Cranio-caudal mammogram of the right breast. 48-year-old patient.
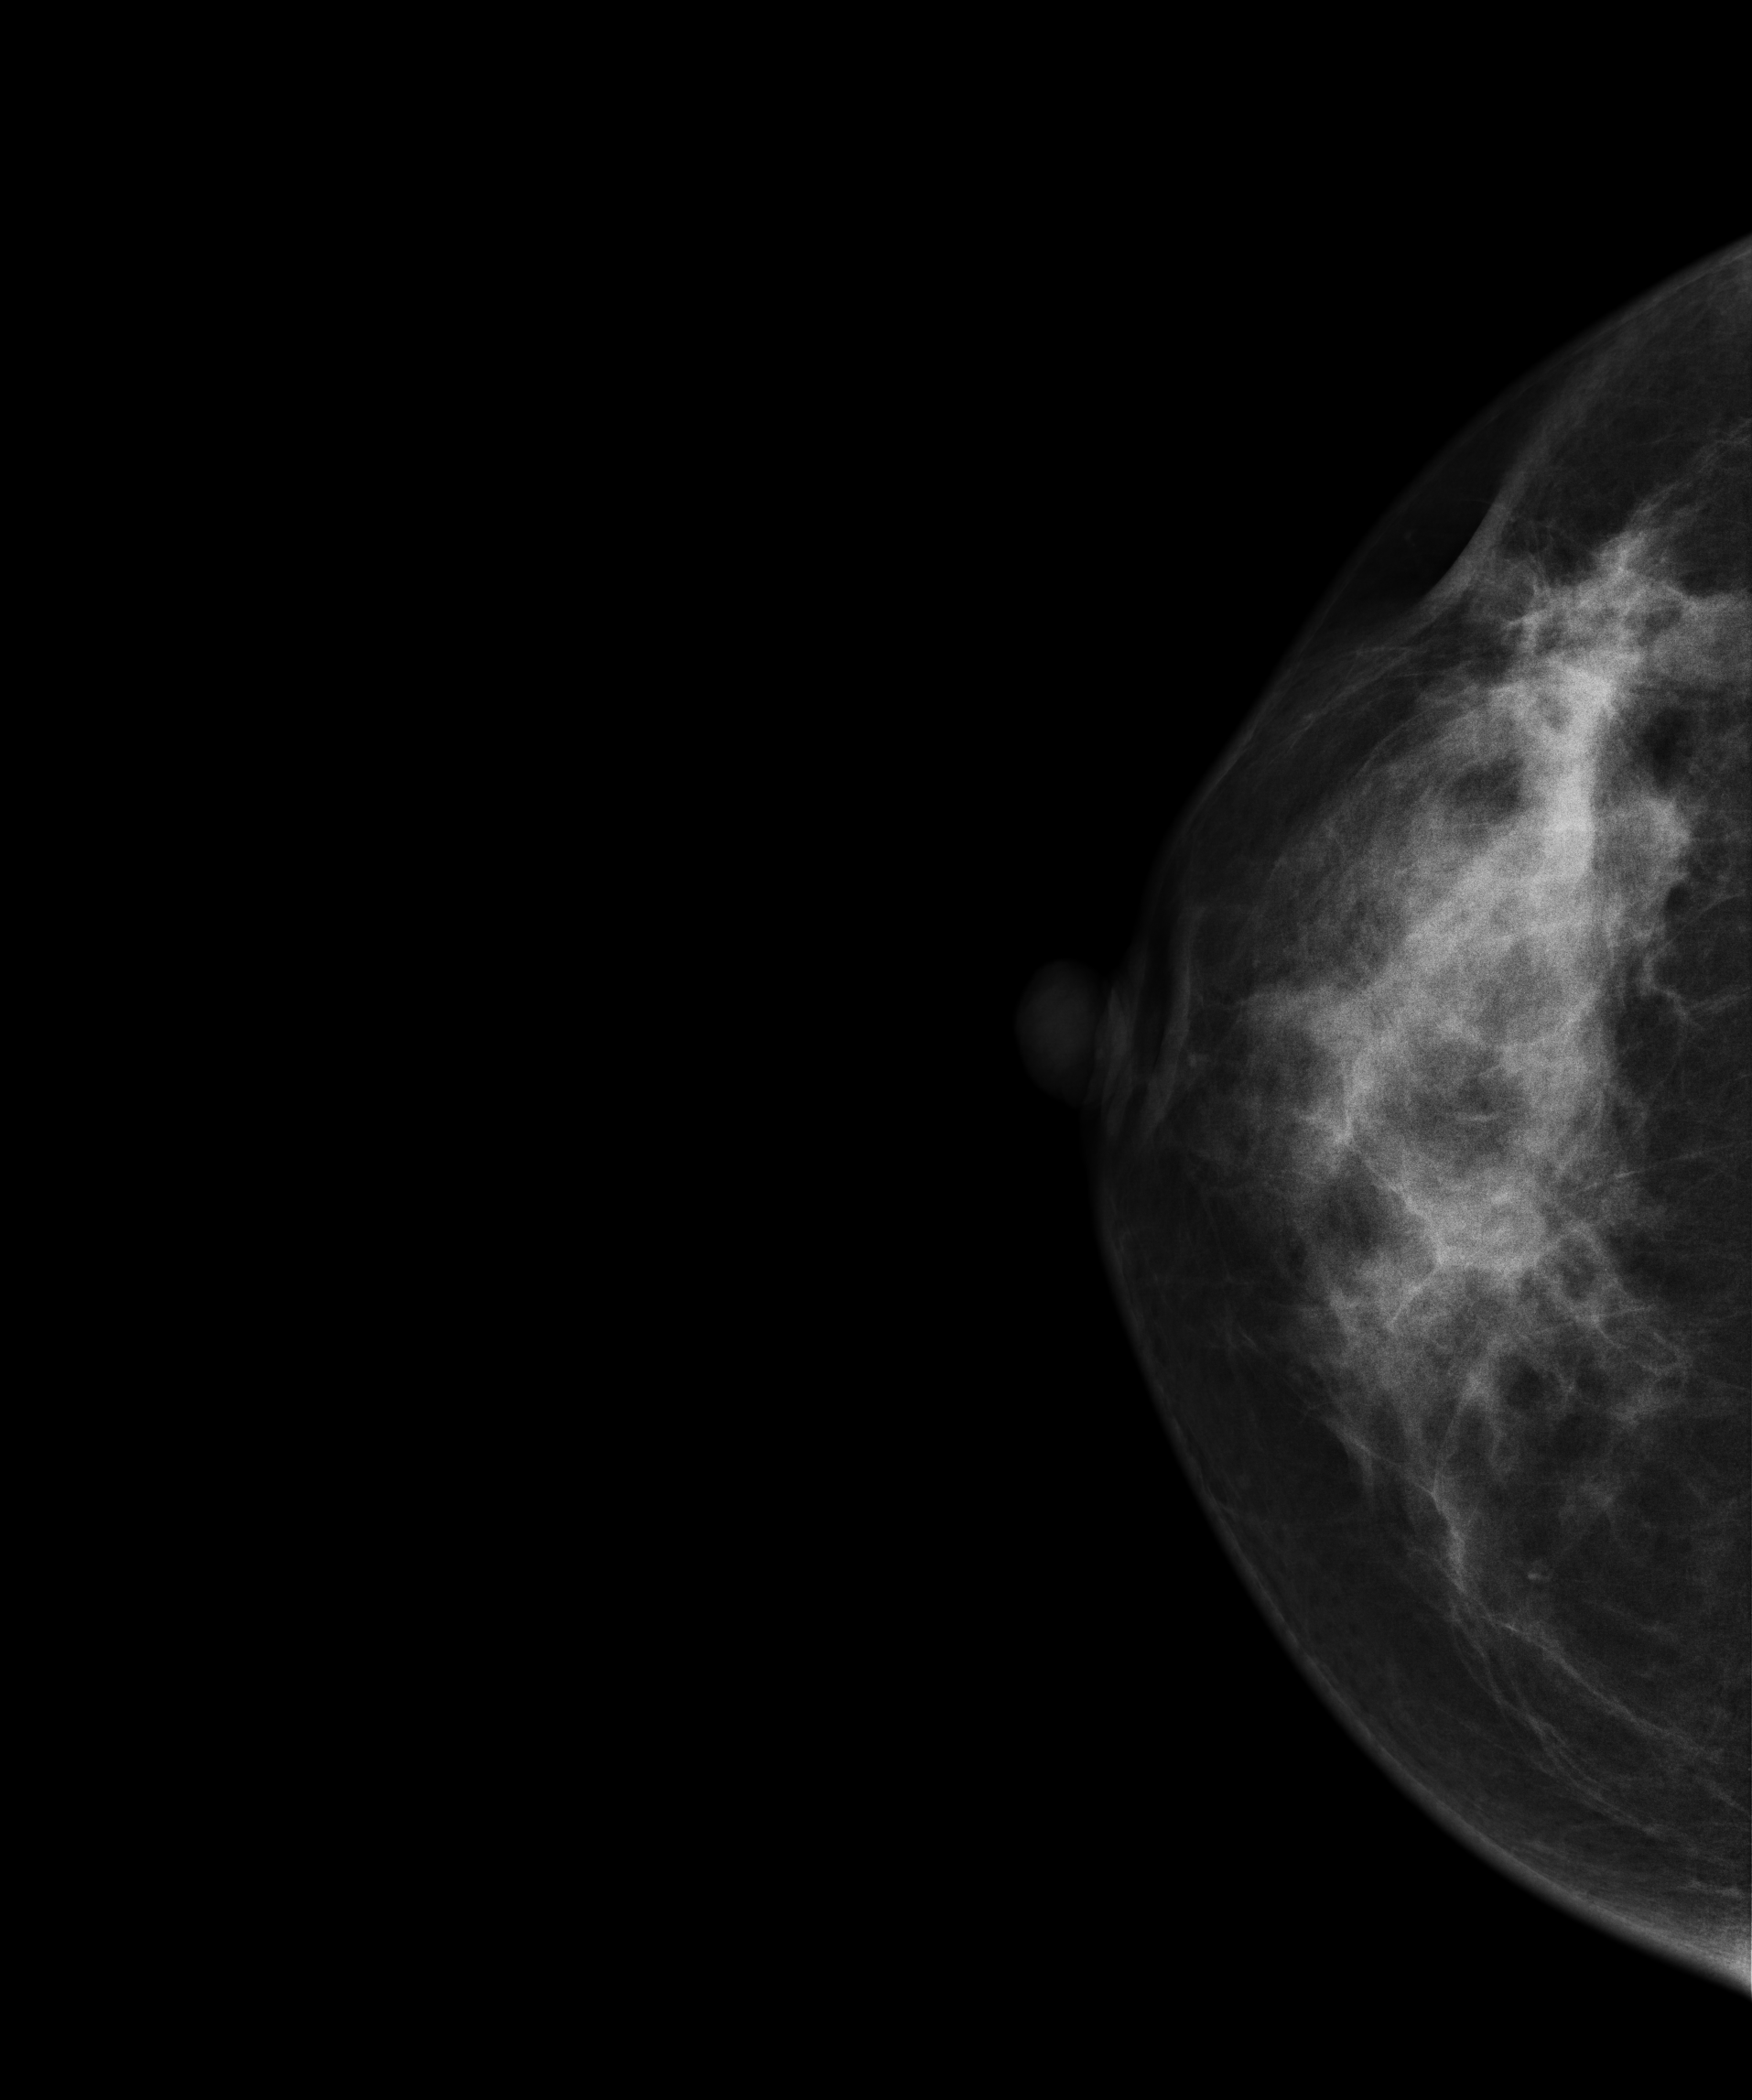
This breast has a mass, pathology-confirmed malignant. Molecular subtype: luminal A.